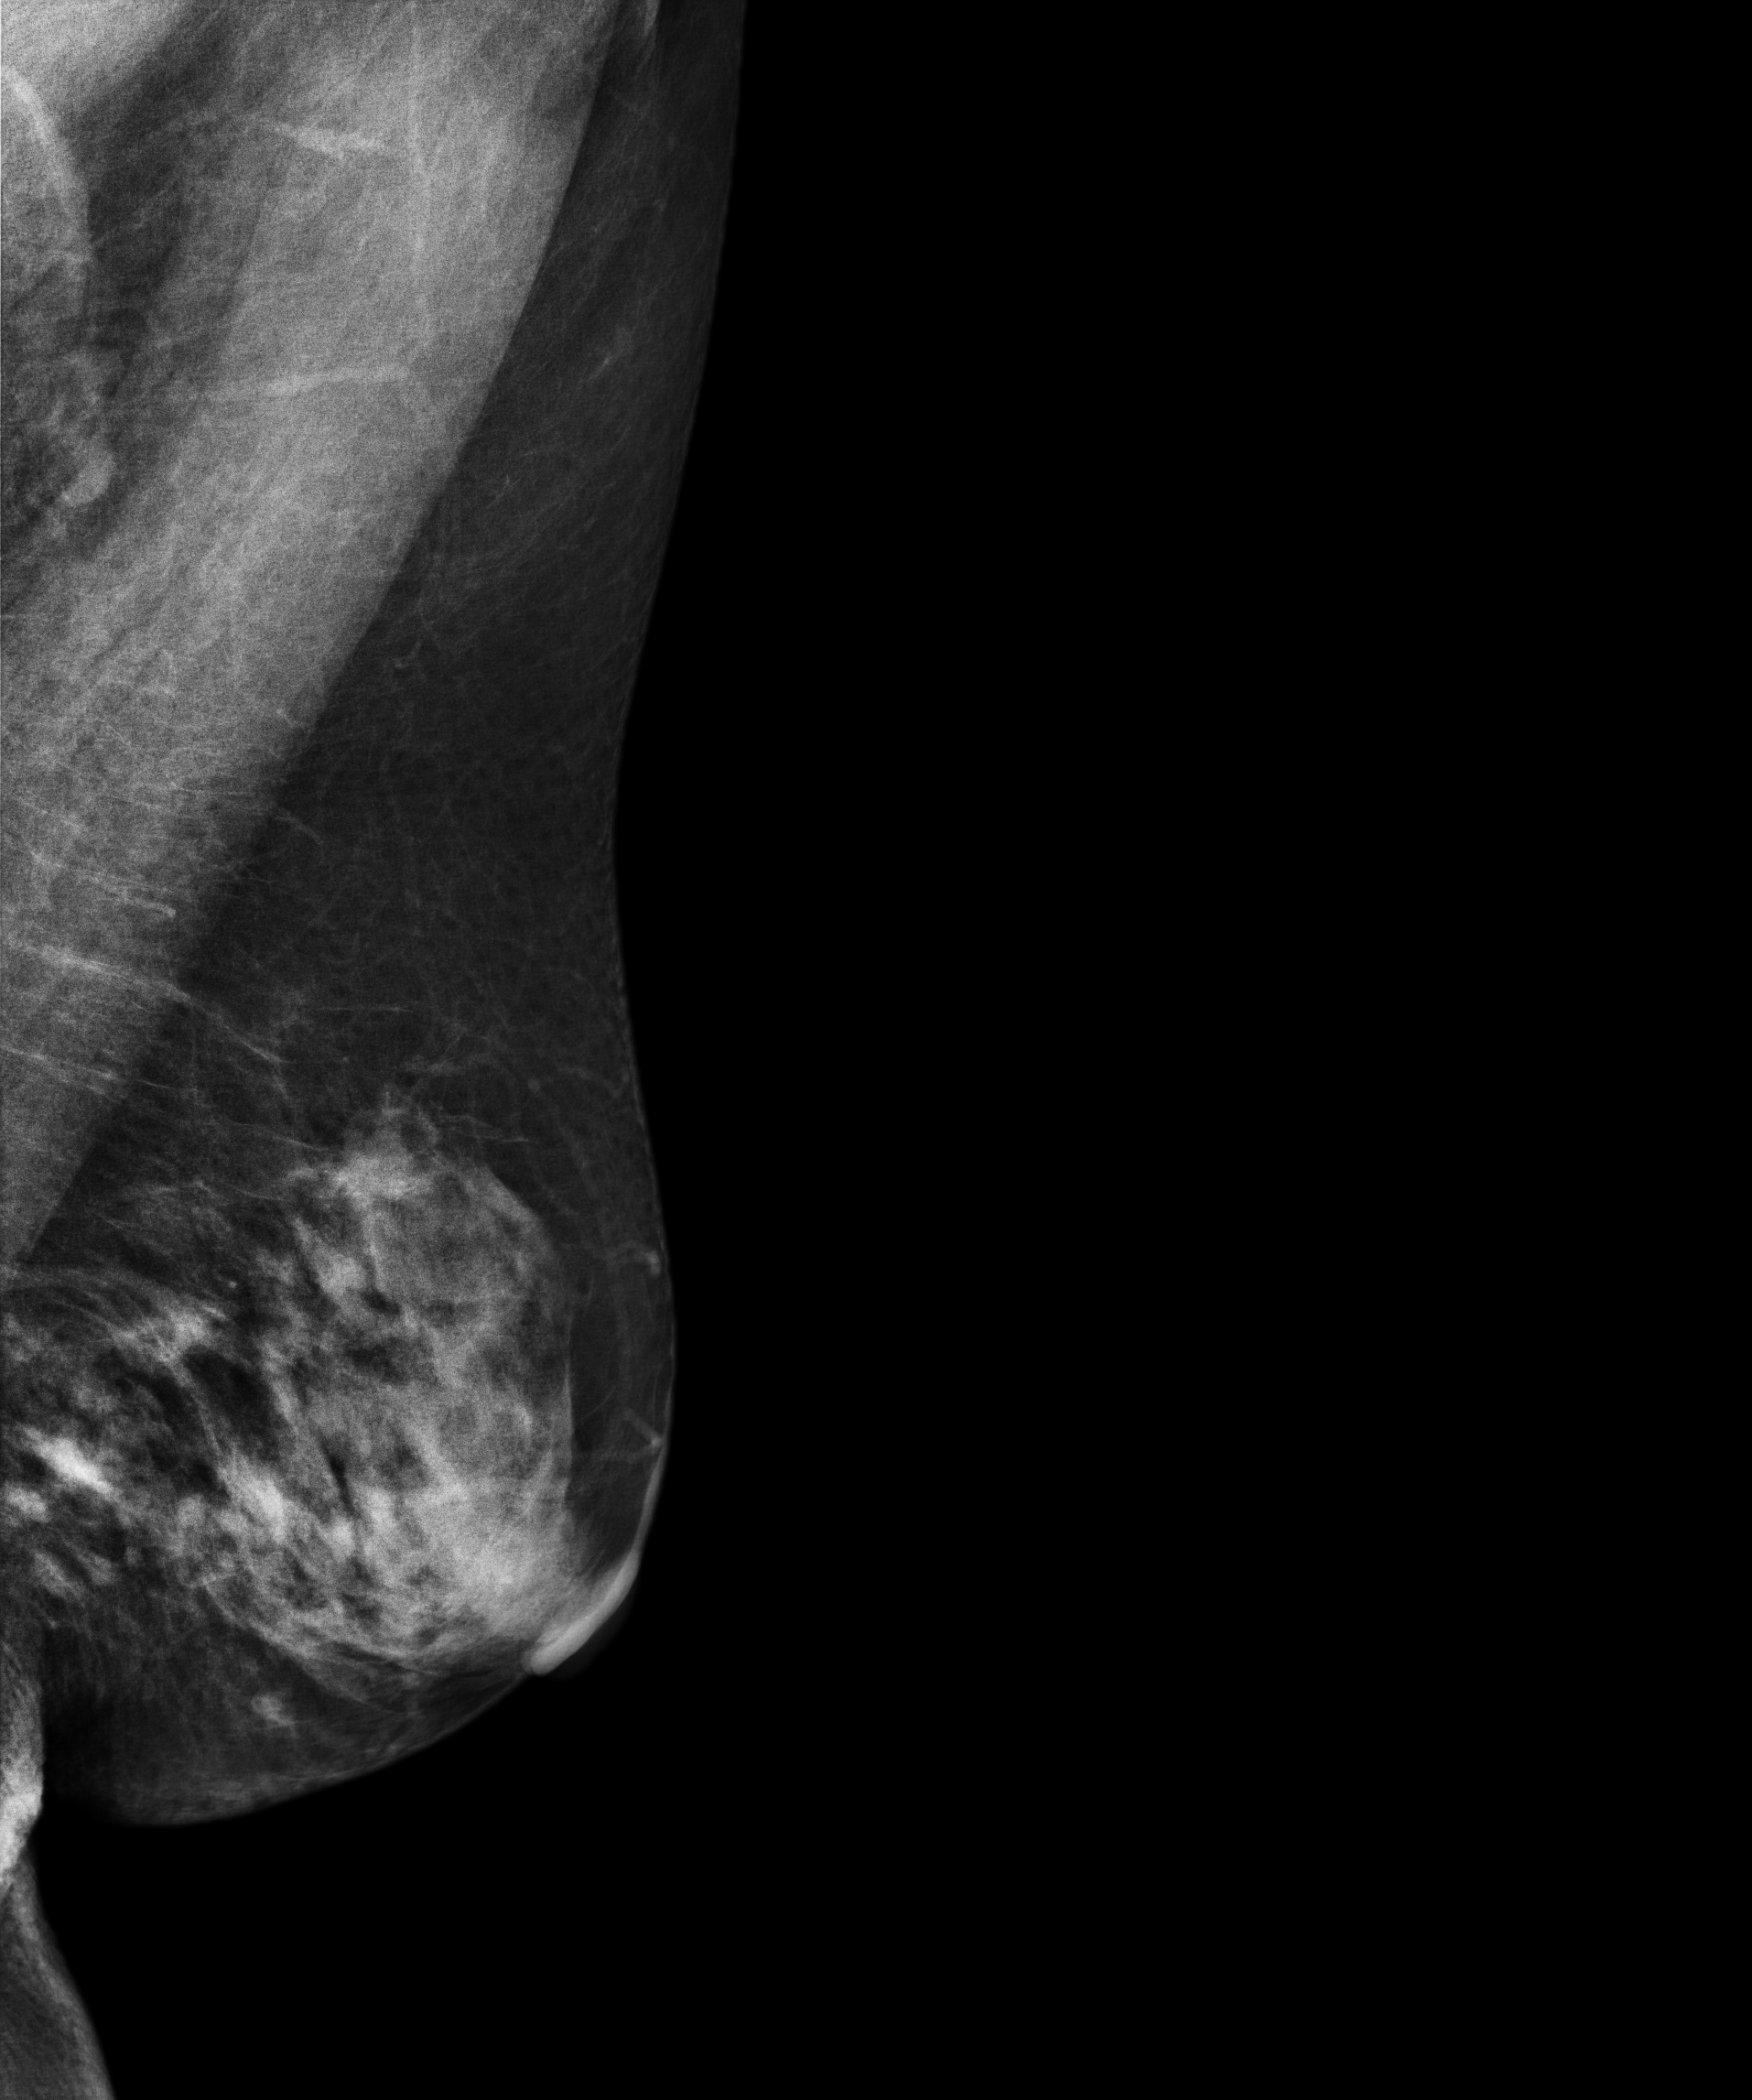
Left-breast mammogram, MLO. 66-year-old patient.
This breast has a mass, histologically confirmed malignant.